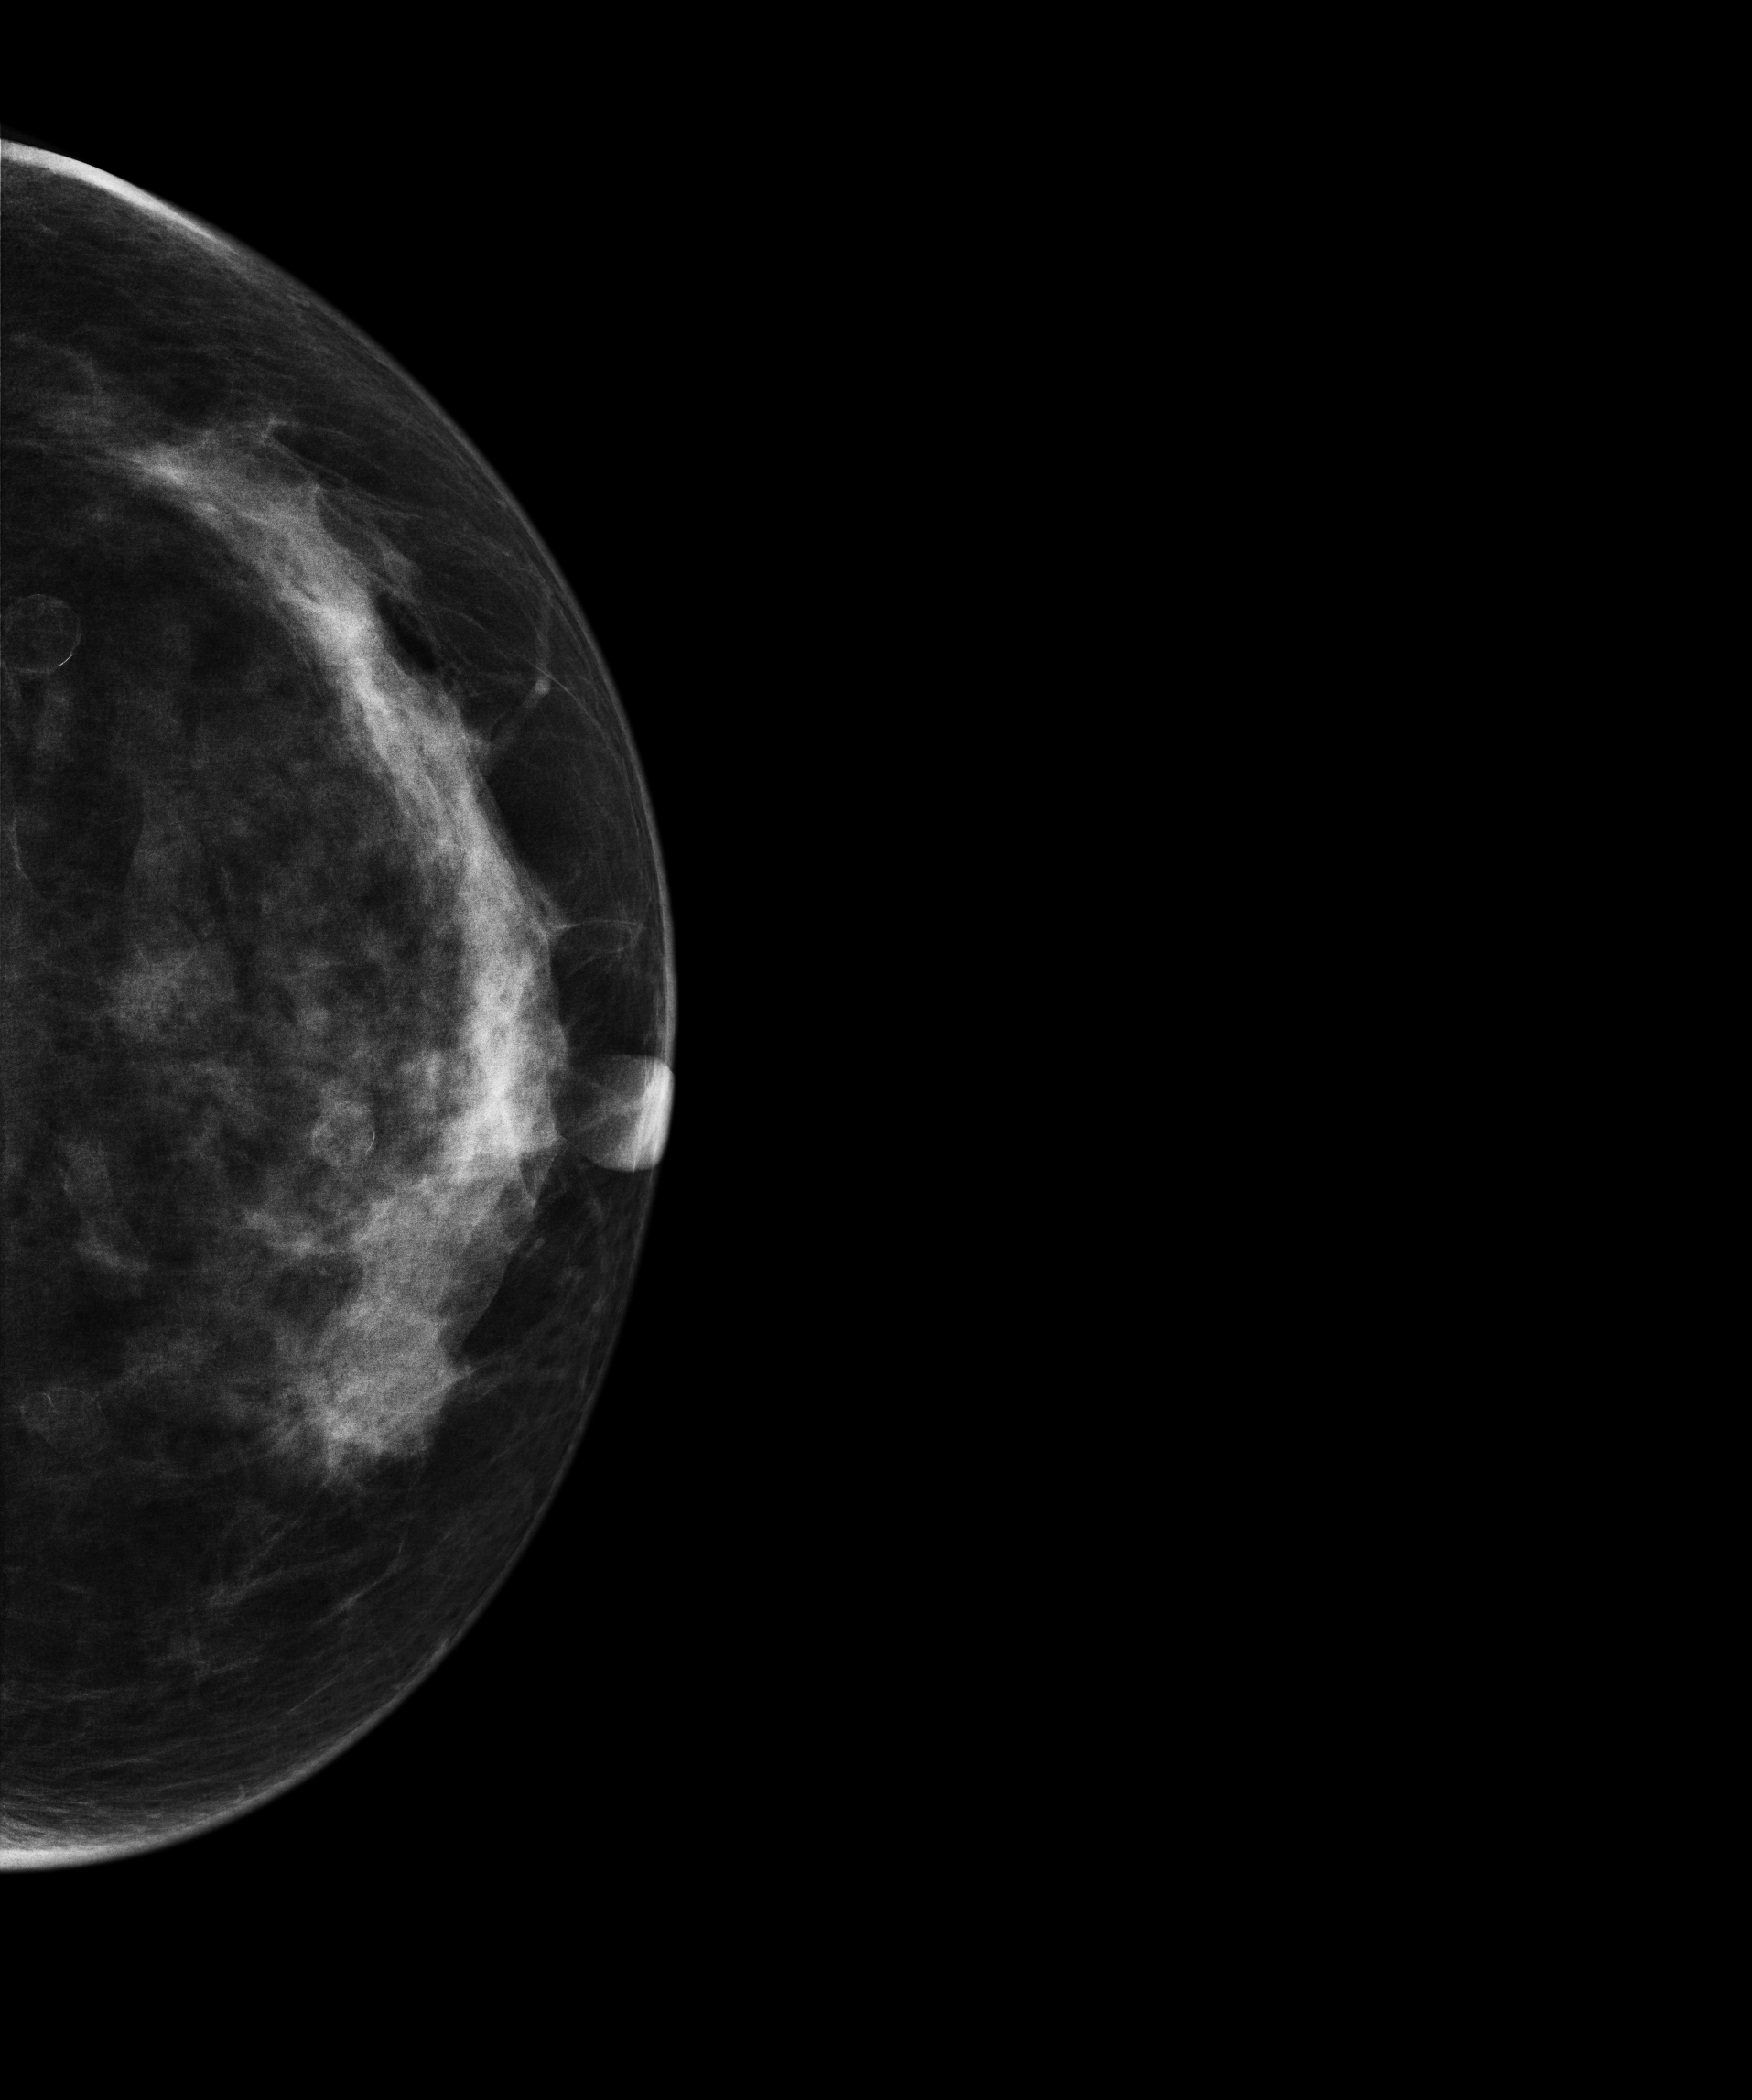
Mammogram — left CC. Patient age 38.
This breast has a mass, biopsy-confirmed benign.